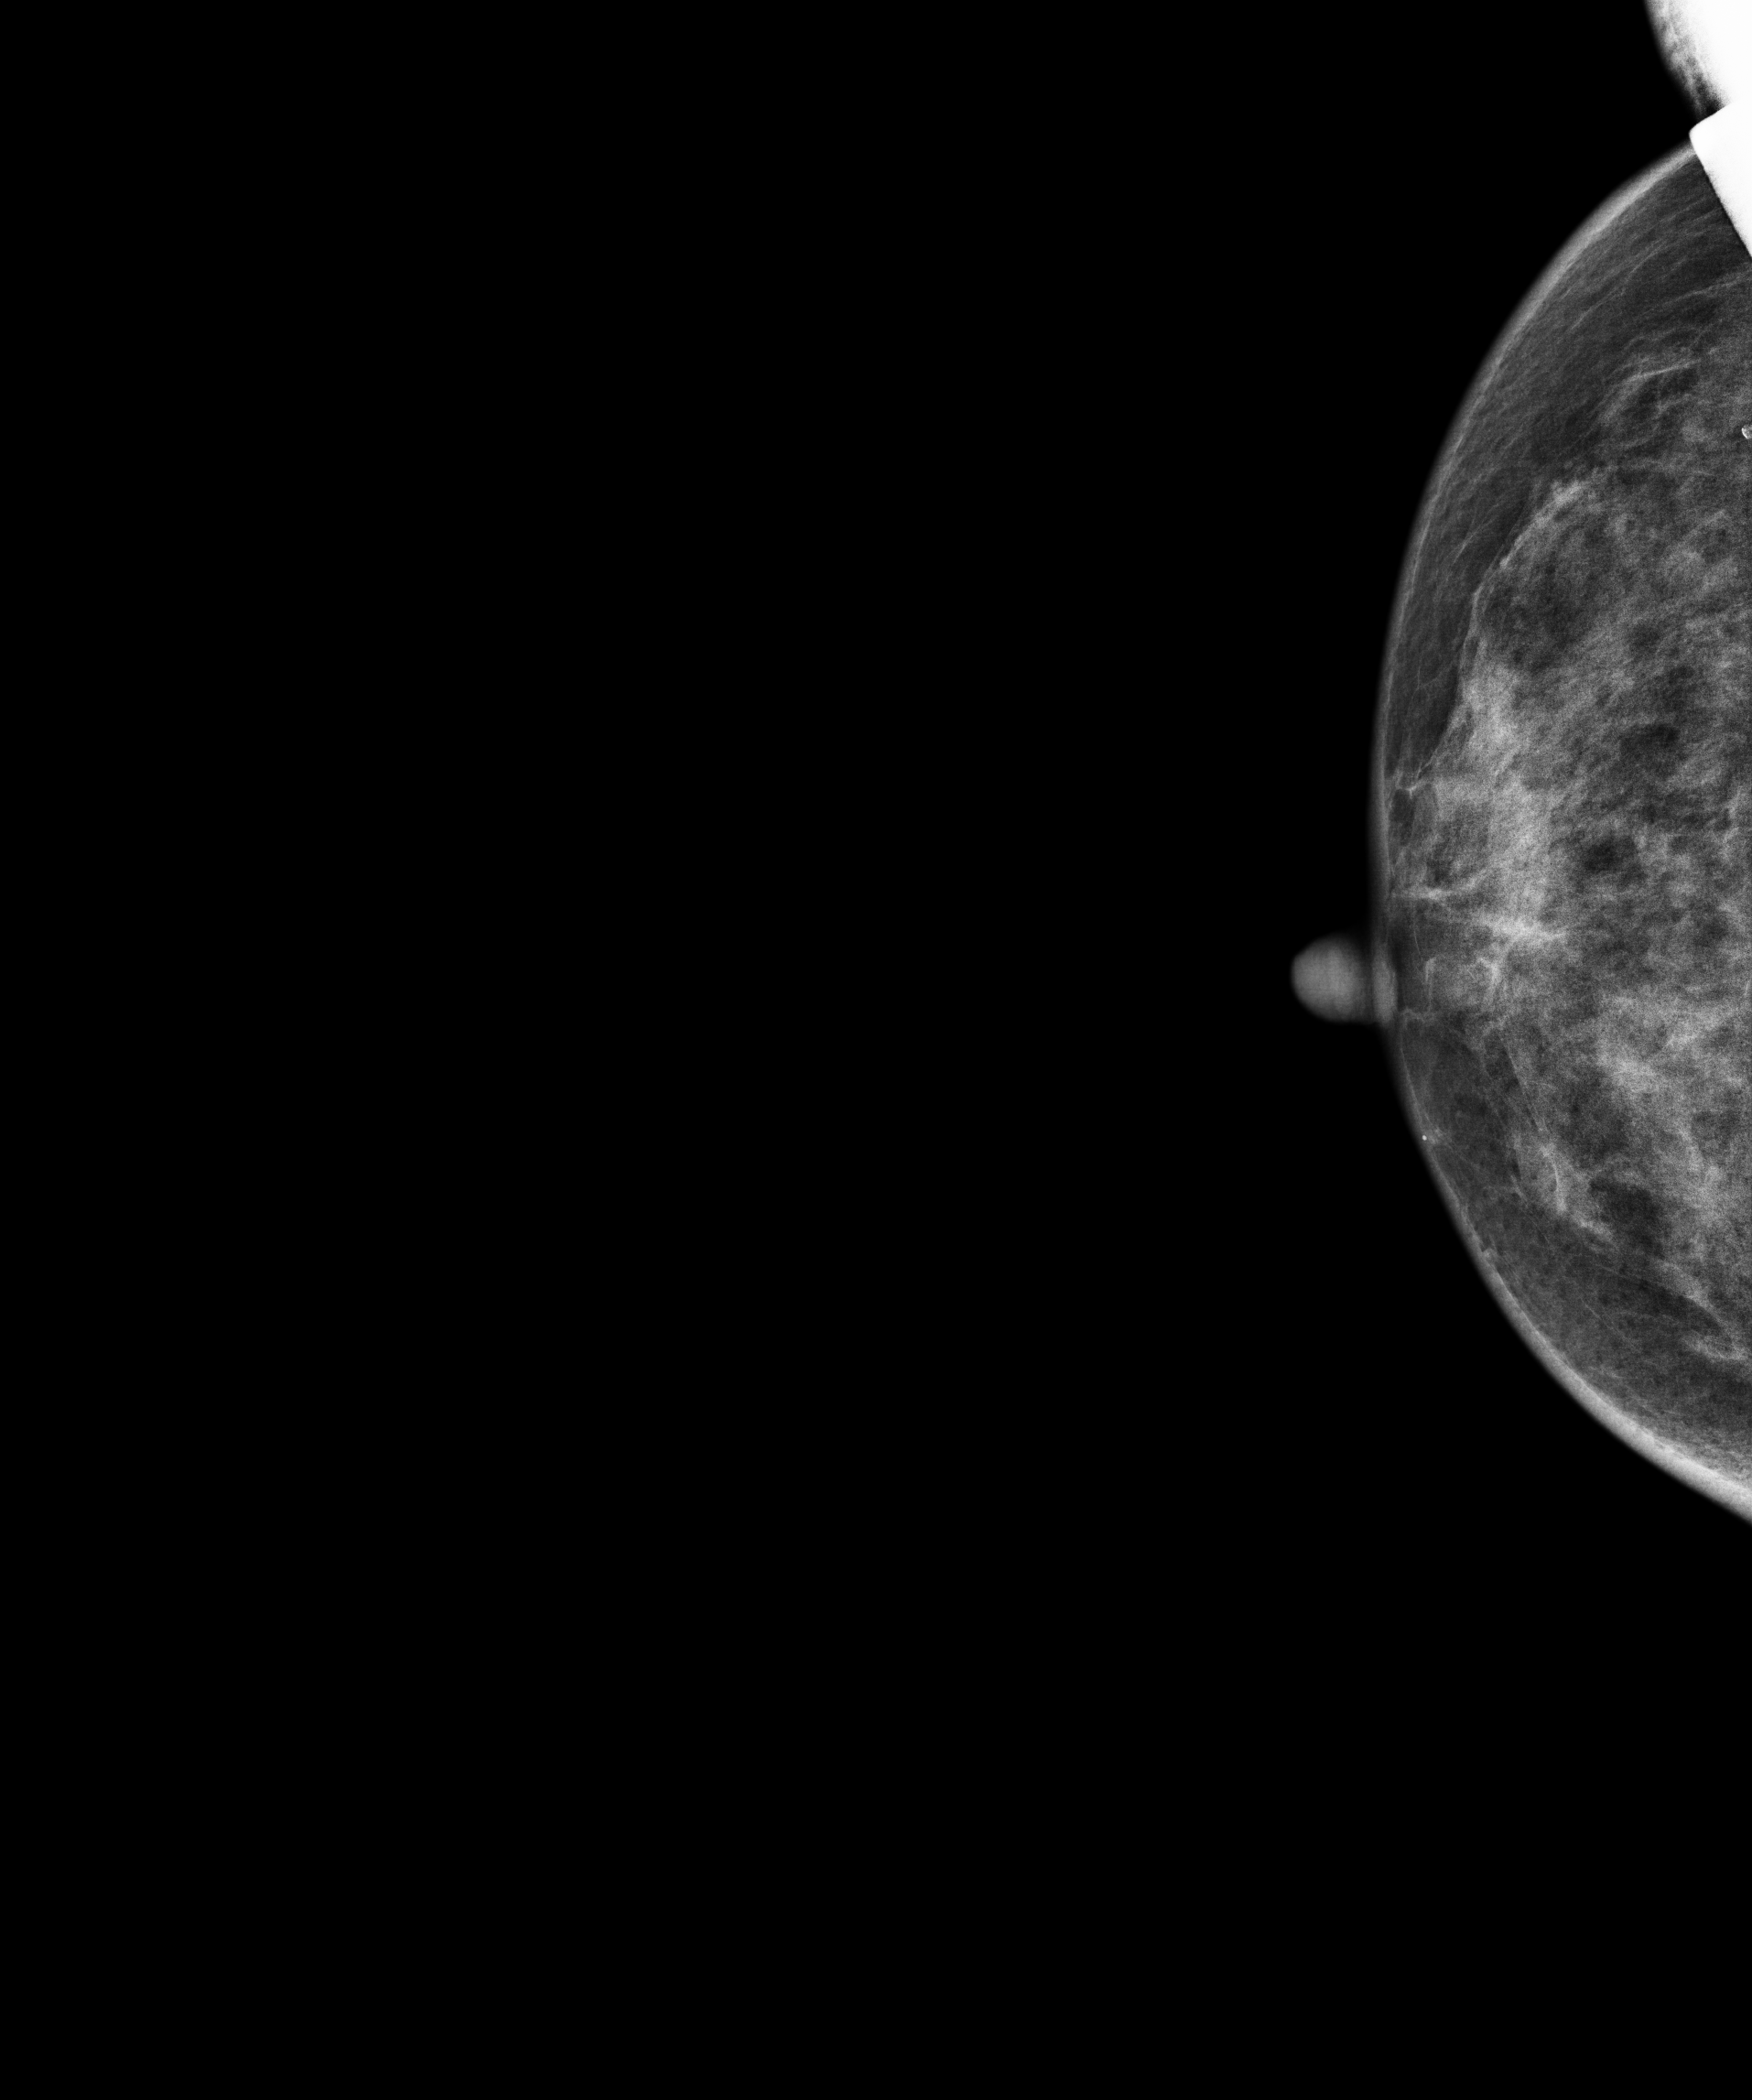
Mammogram — right CC. 56 y/o patient.
Contralateral breast — no documented abnormality on this side.